Medio-lateral oblique mammogram of the right breast. 40 y/o patient.
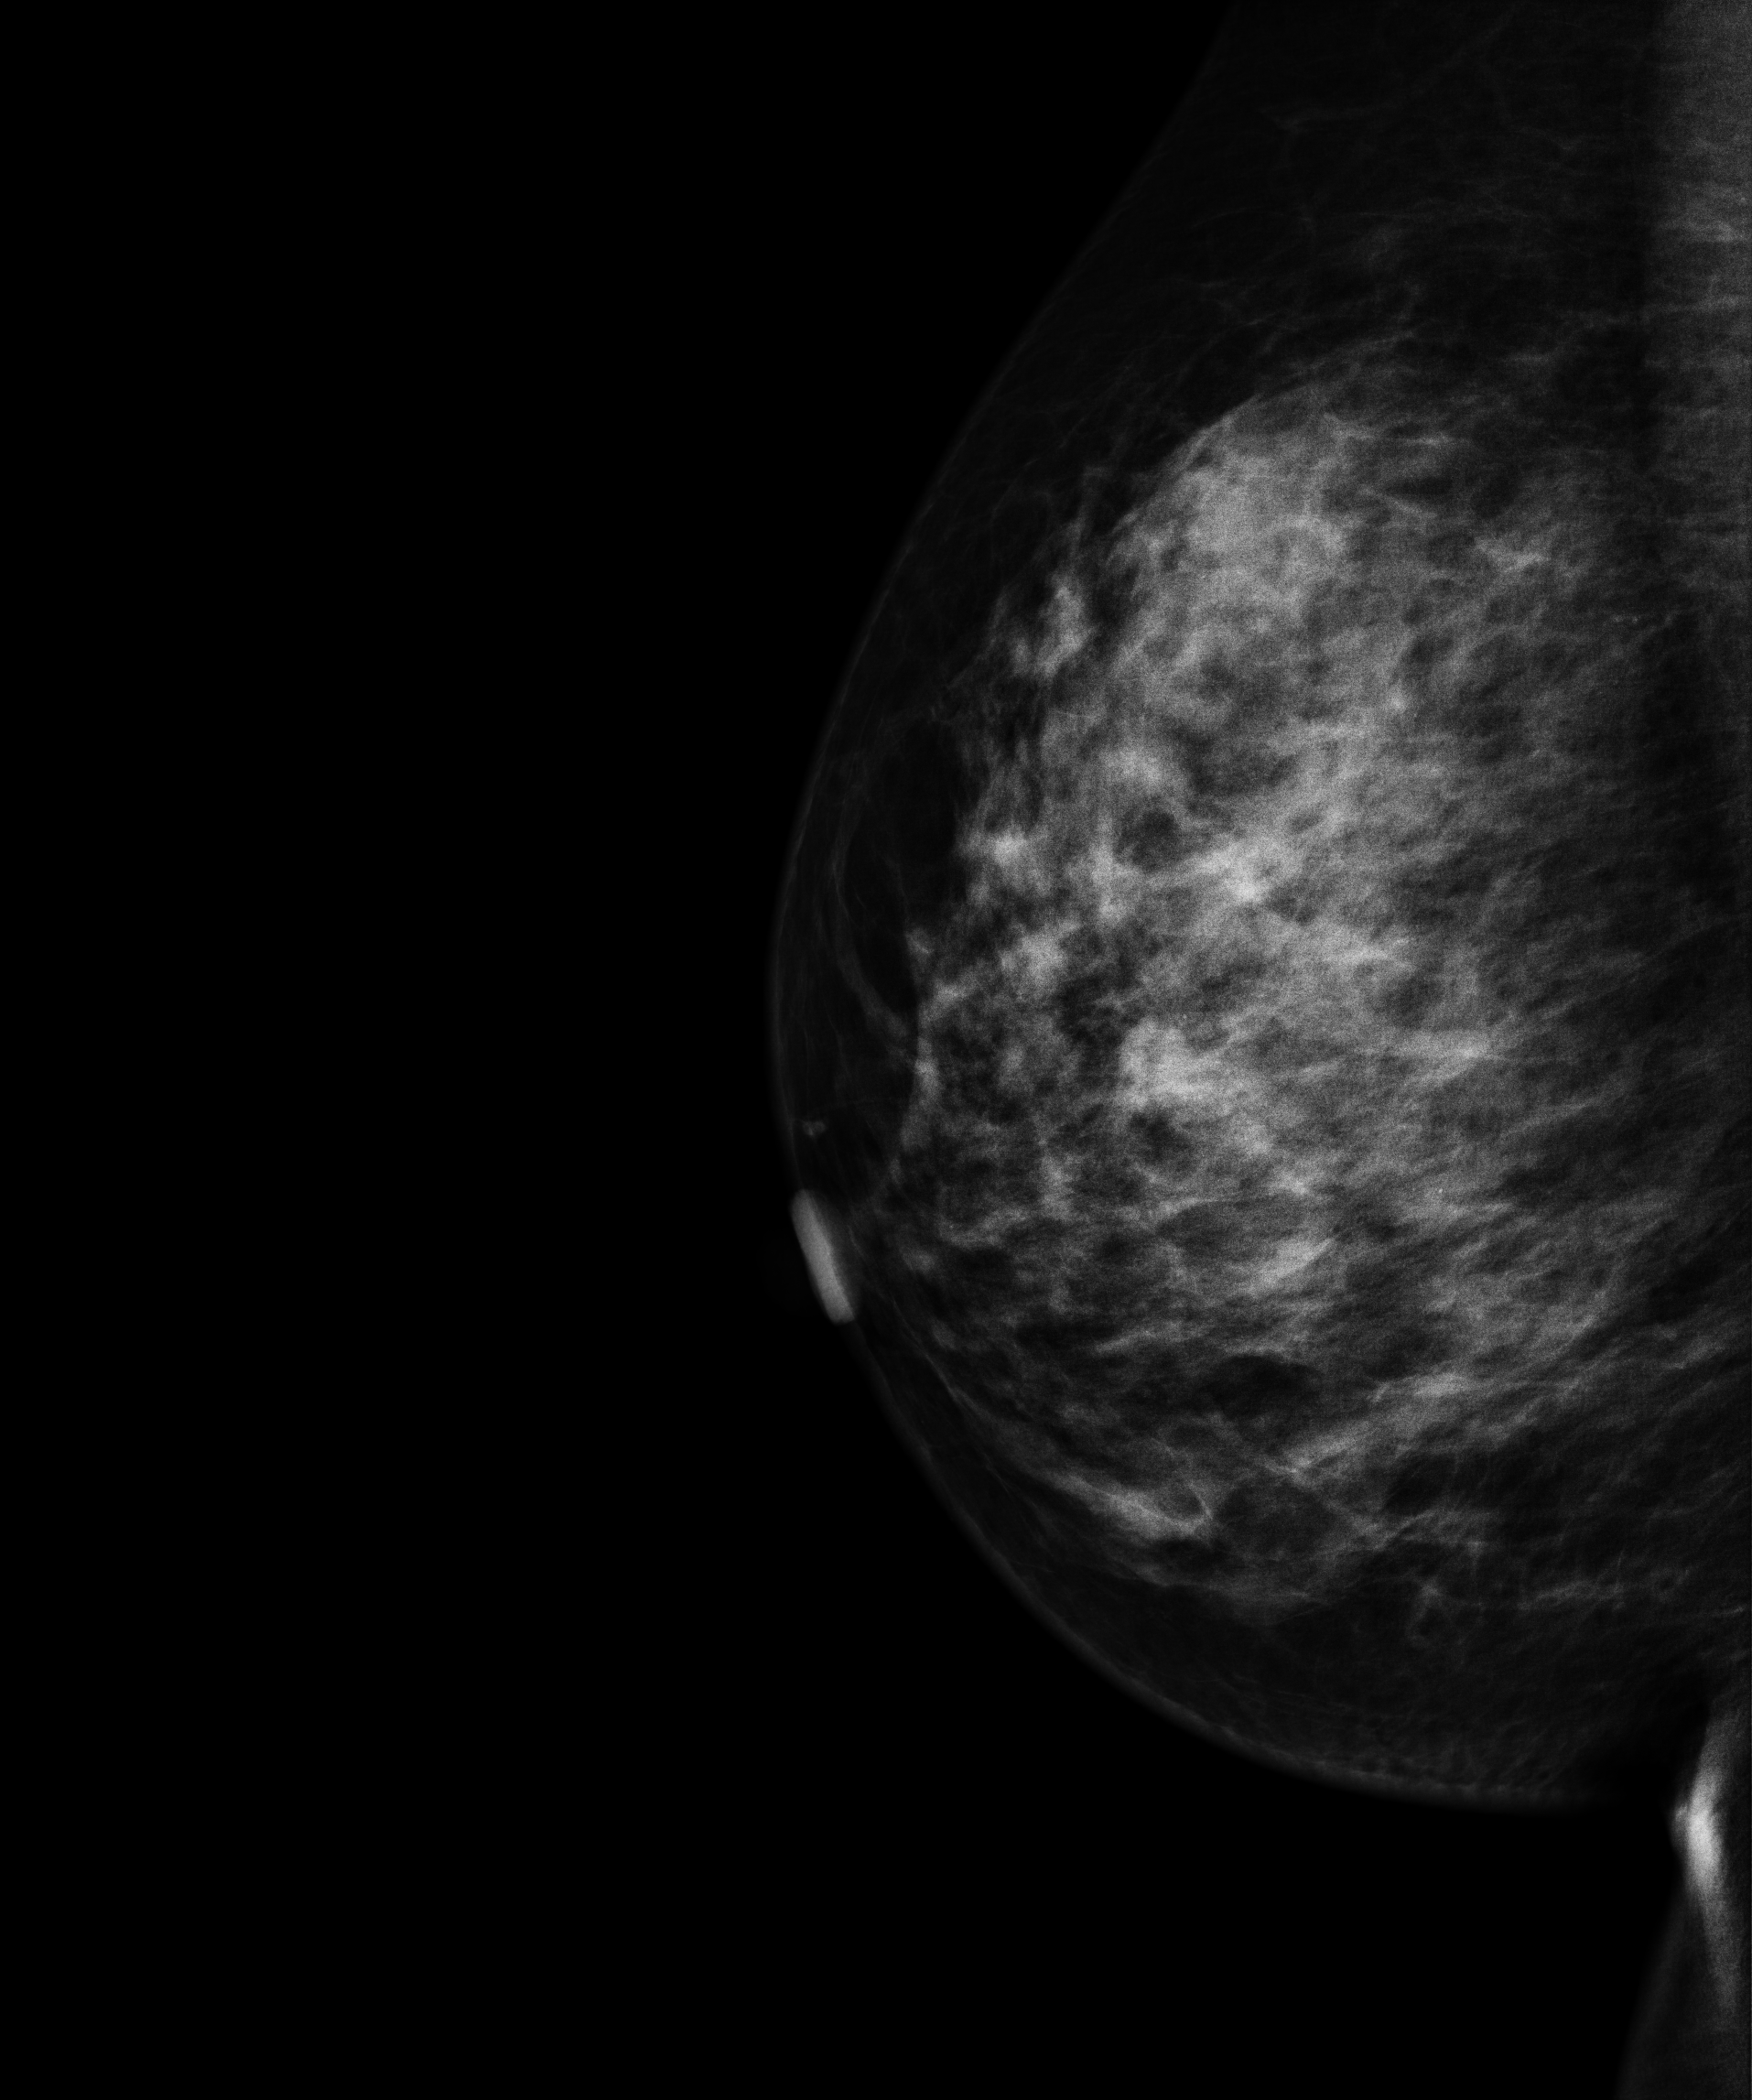
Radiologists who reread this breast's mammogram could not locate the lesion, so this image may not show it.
This breast has a mass, histologically confirmed malignant. Molecular subtype: luminal B.